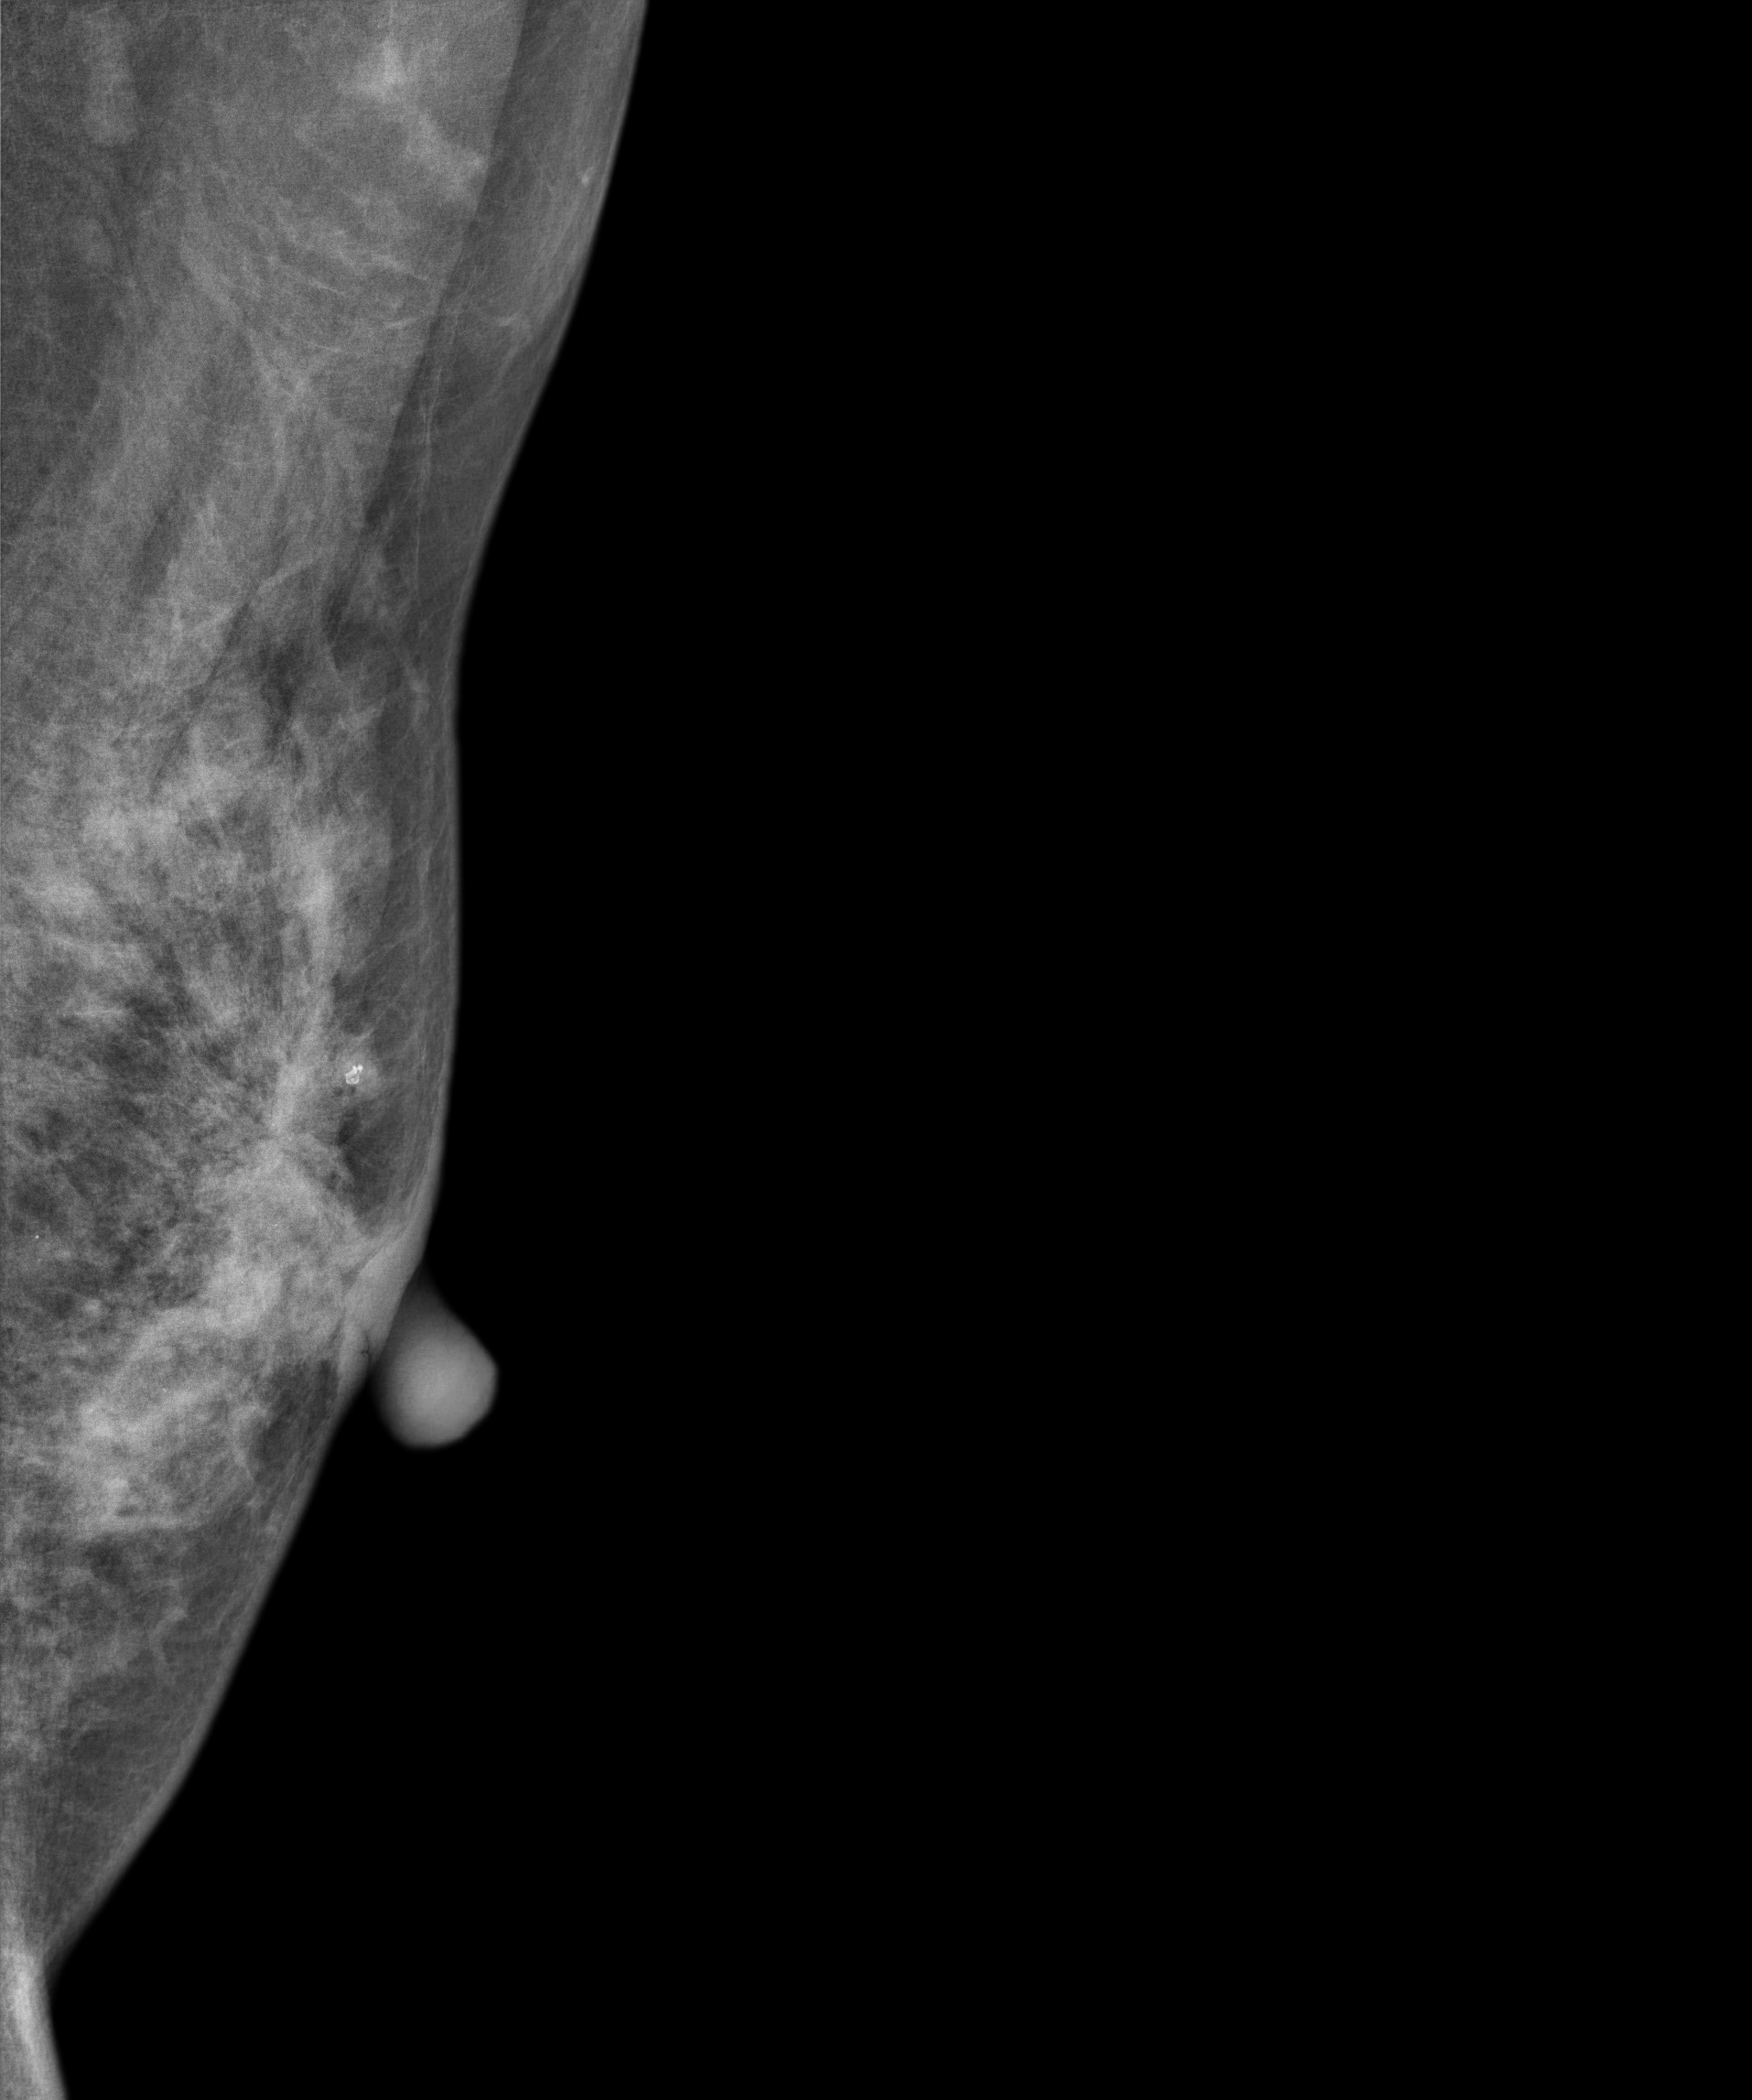
Digital mammography. Left breast, MLO projection. 50-year-old patient.
This breast has a mass and calcifications, biopsy-confirmed malignant.